Mammogram — left CC. Patient age 43.
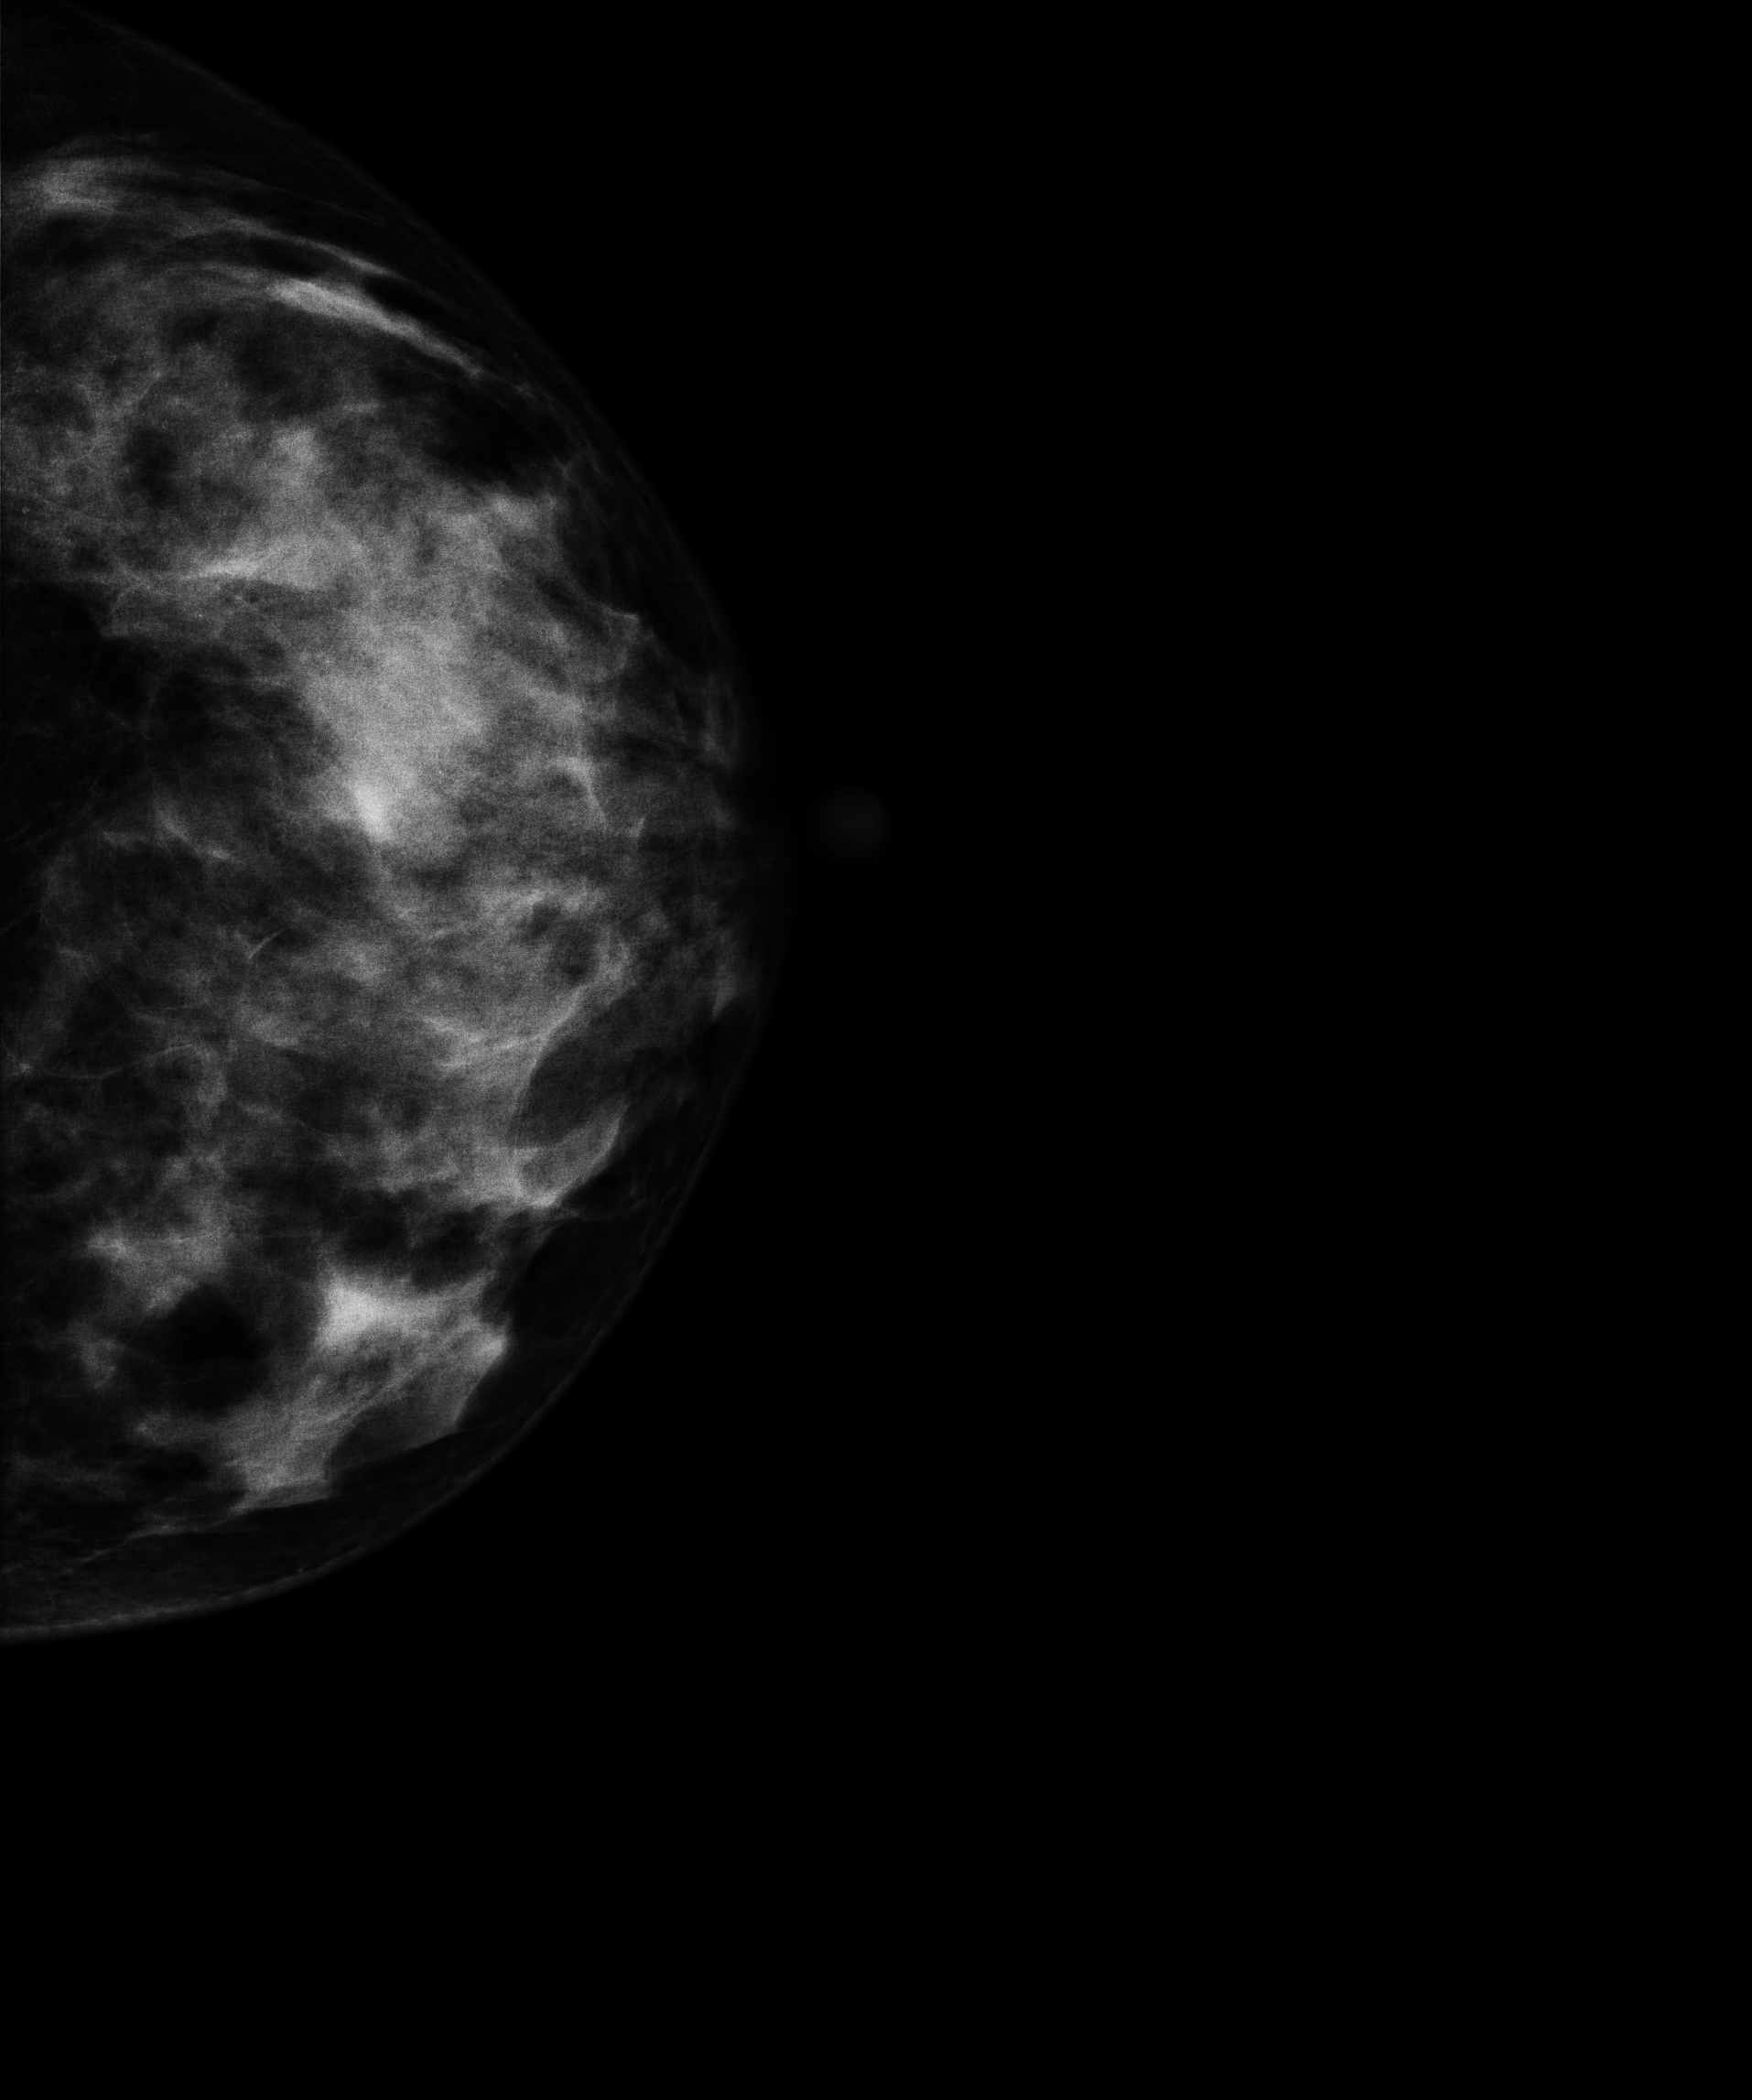
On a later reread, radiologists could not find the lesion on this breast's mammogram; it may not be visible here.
This breast has a mass, biopsy-proven malignant.